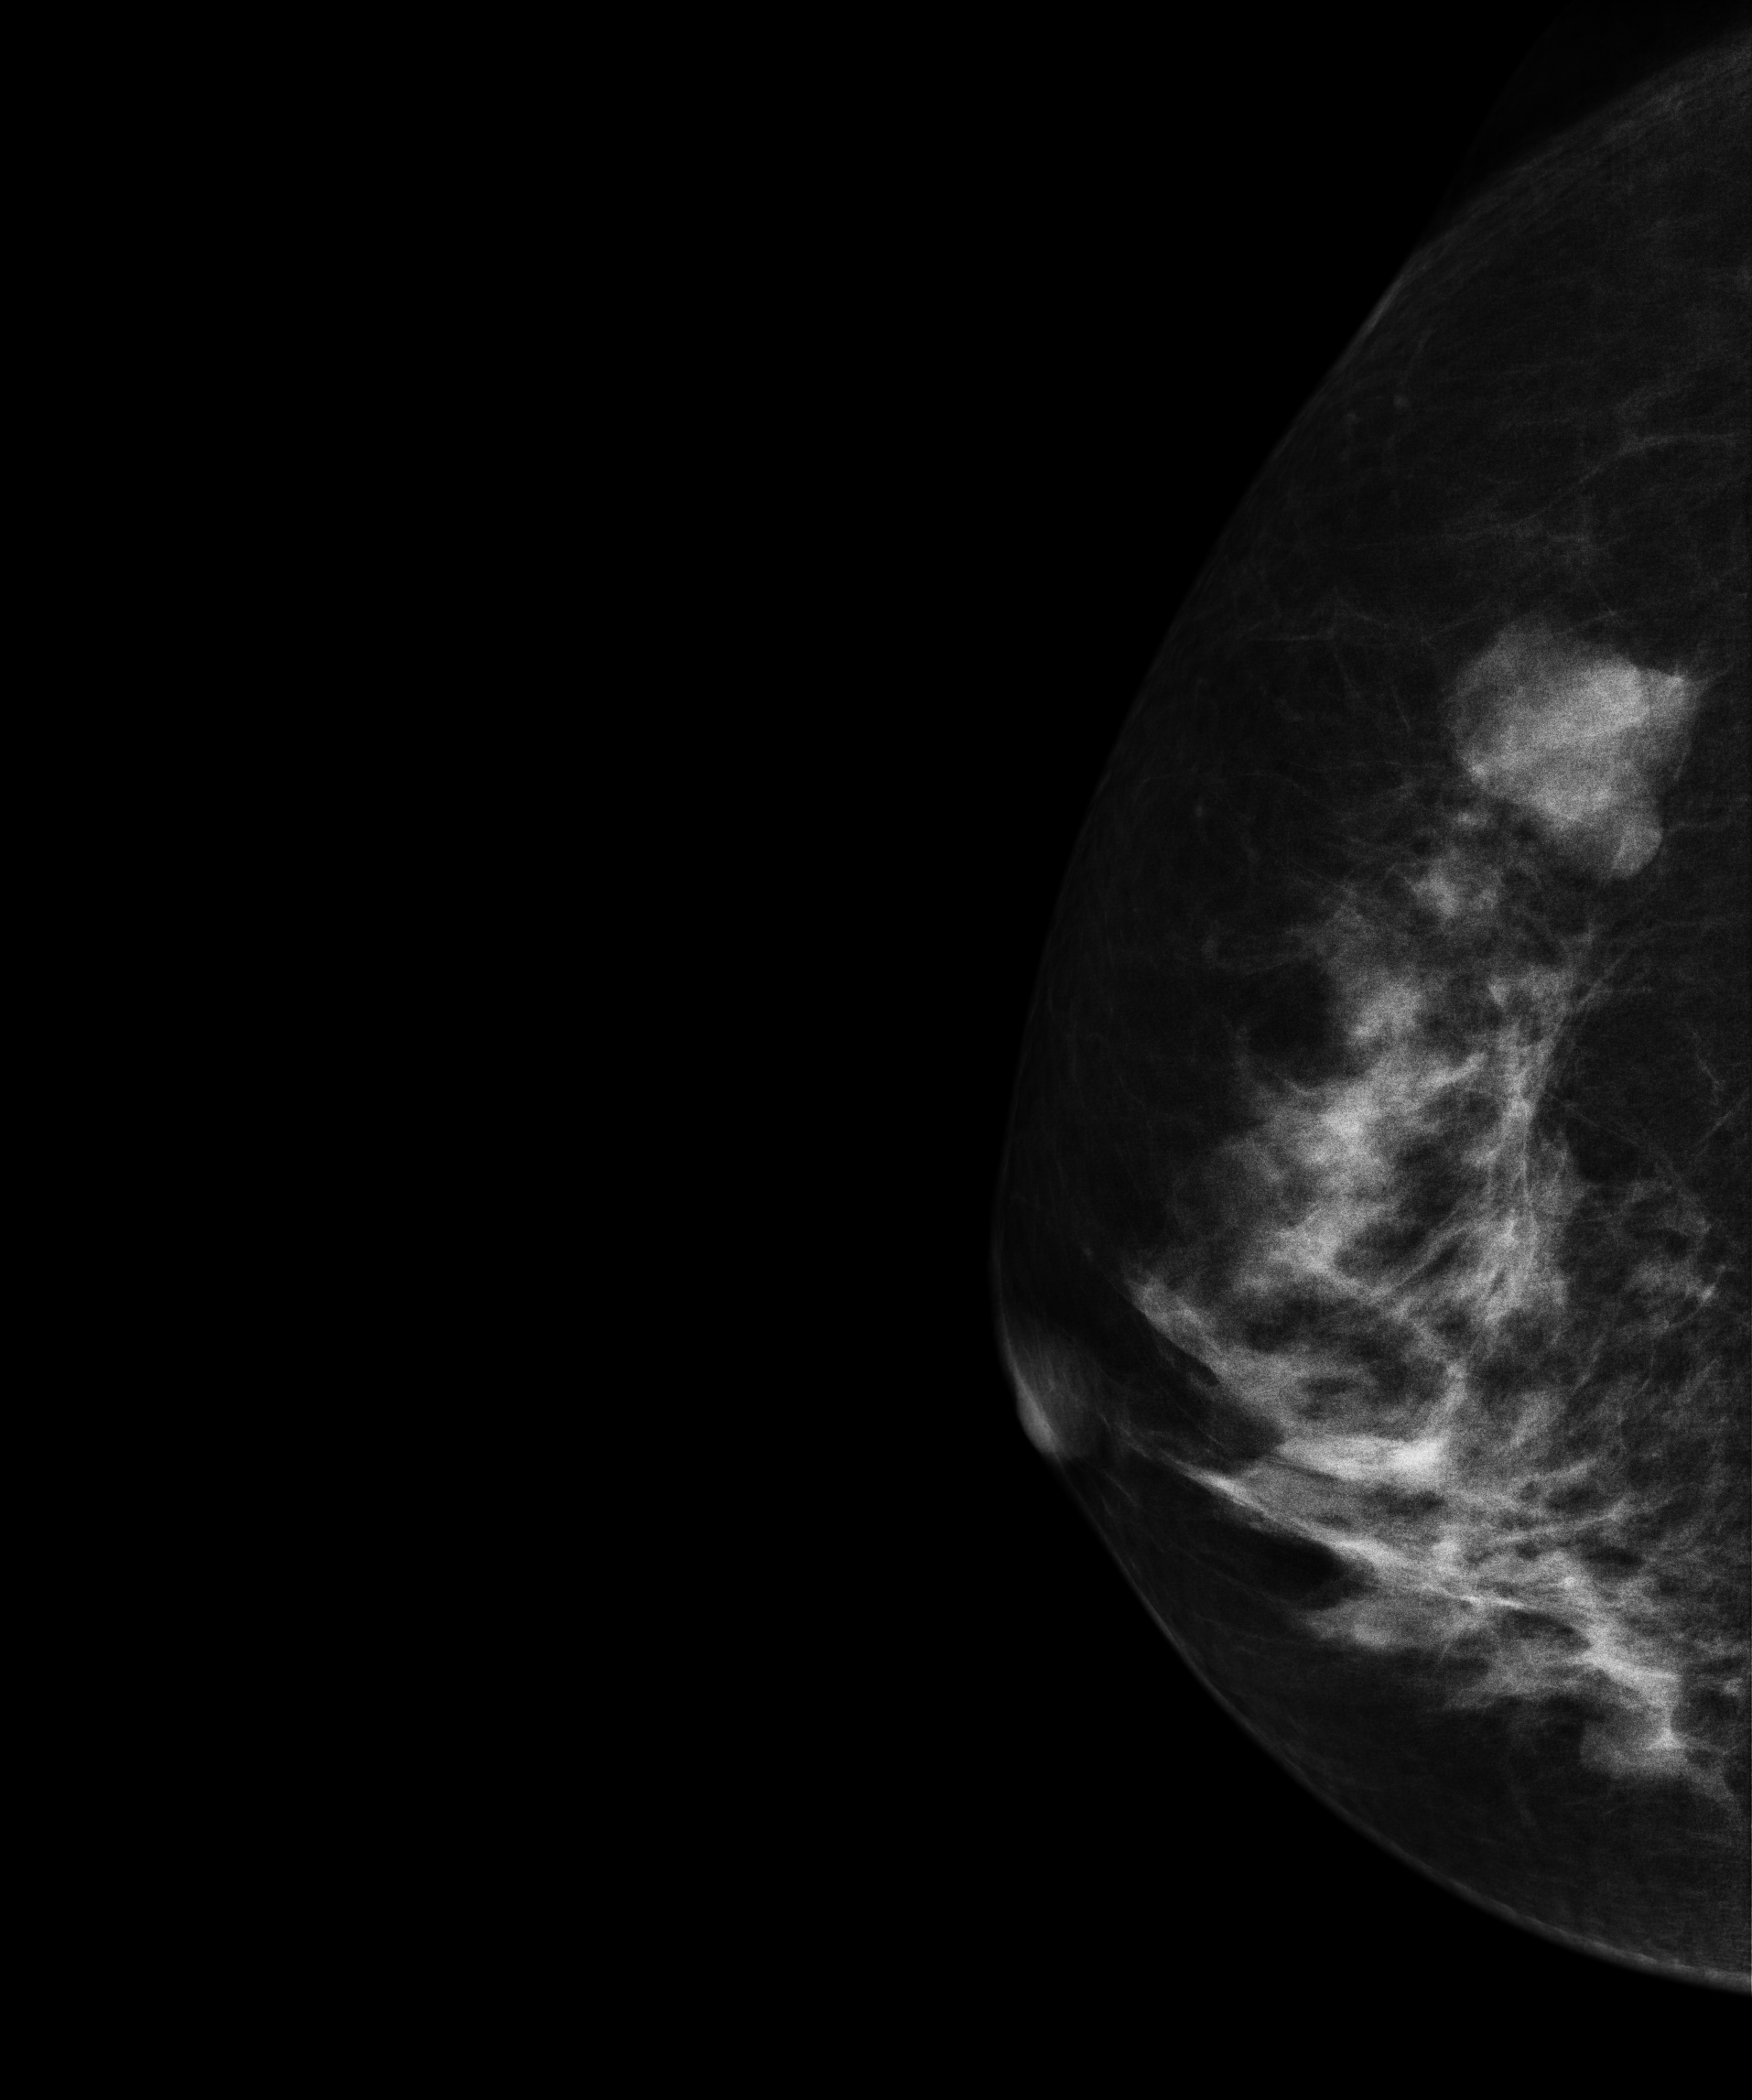
Digital mammography. Right breast, CC projection. Patient age 58.
This breast has a mass, pathology-confirmed benign.